Mammogram — left medio-lateral oblique. Patient age 31.
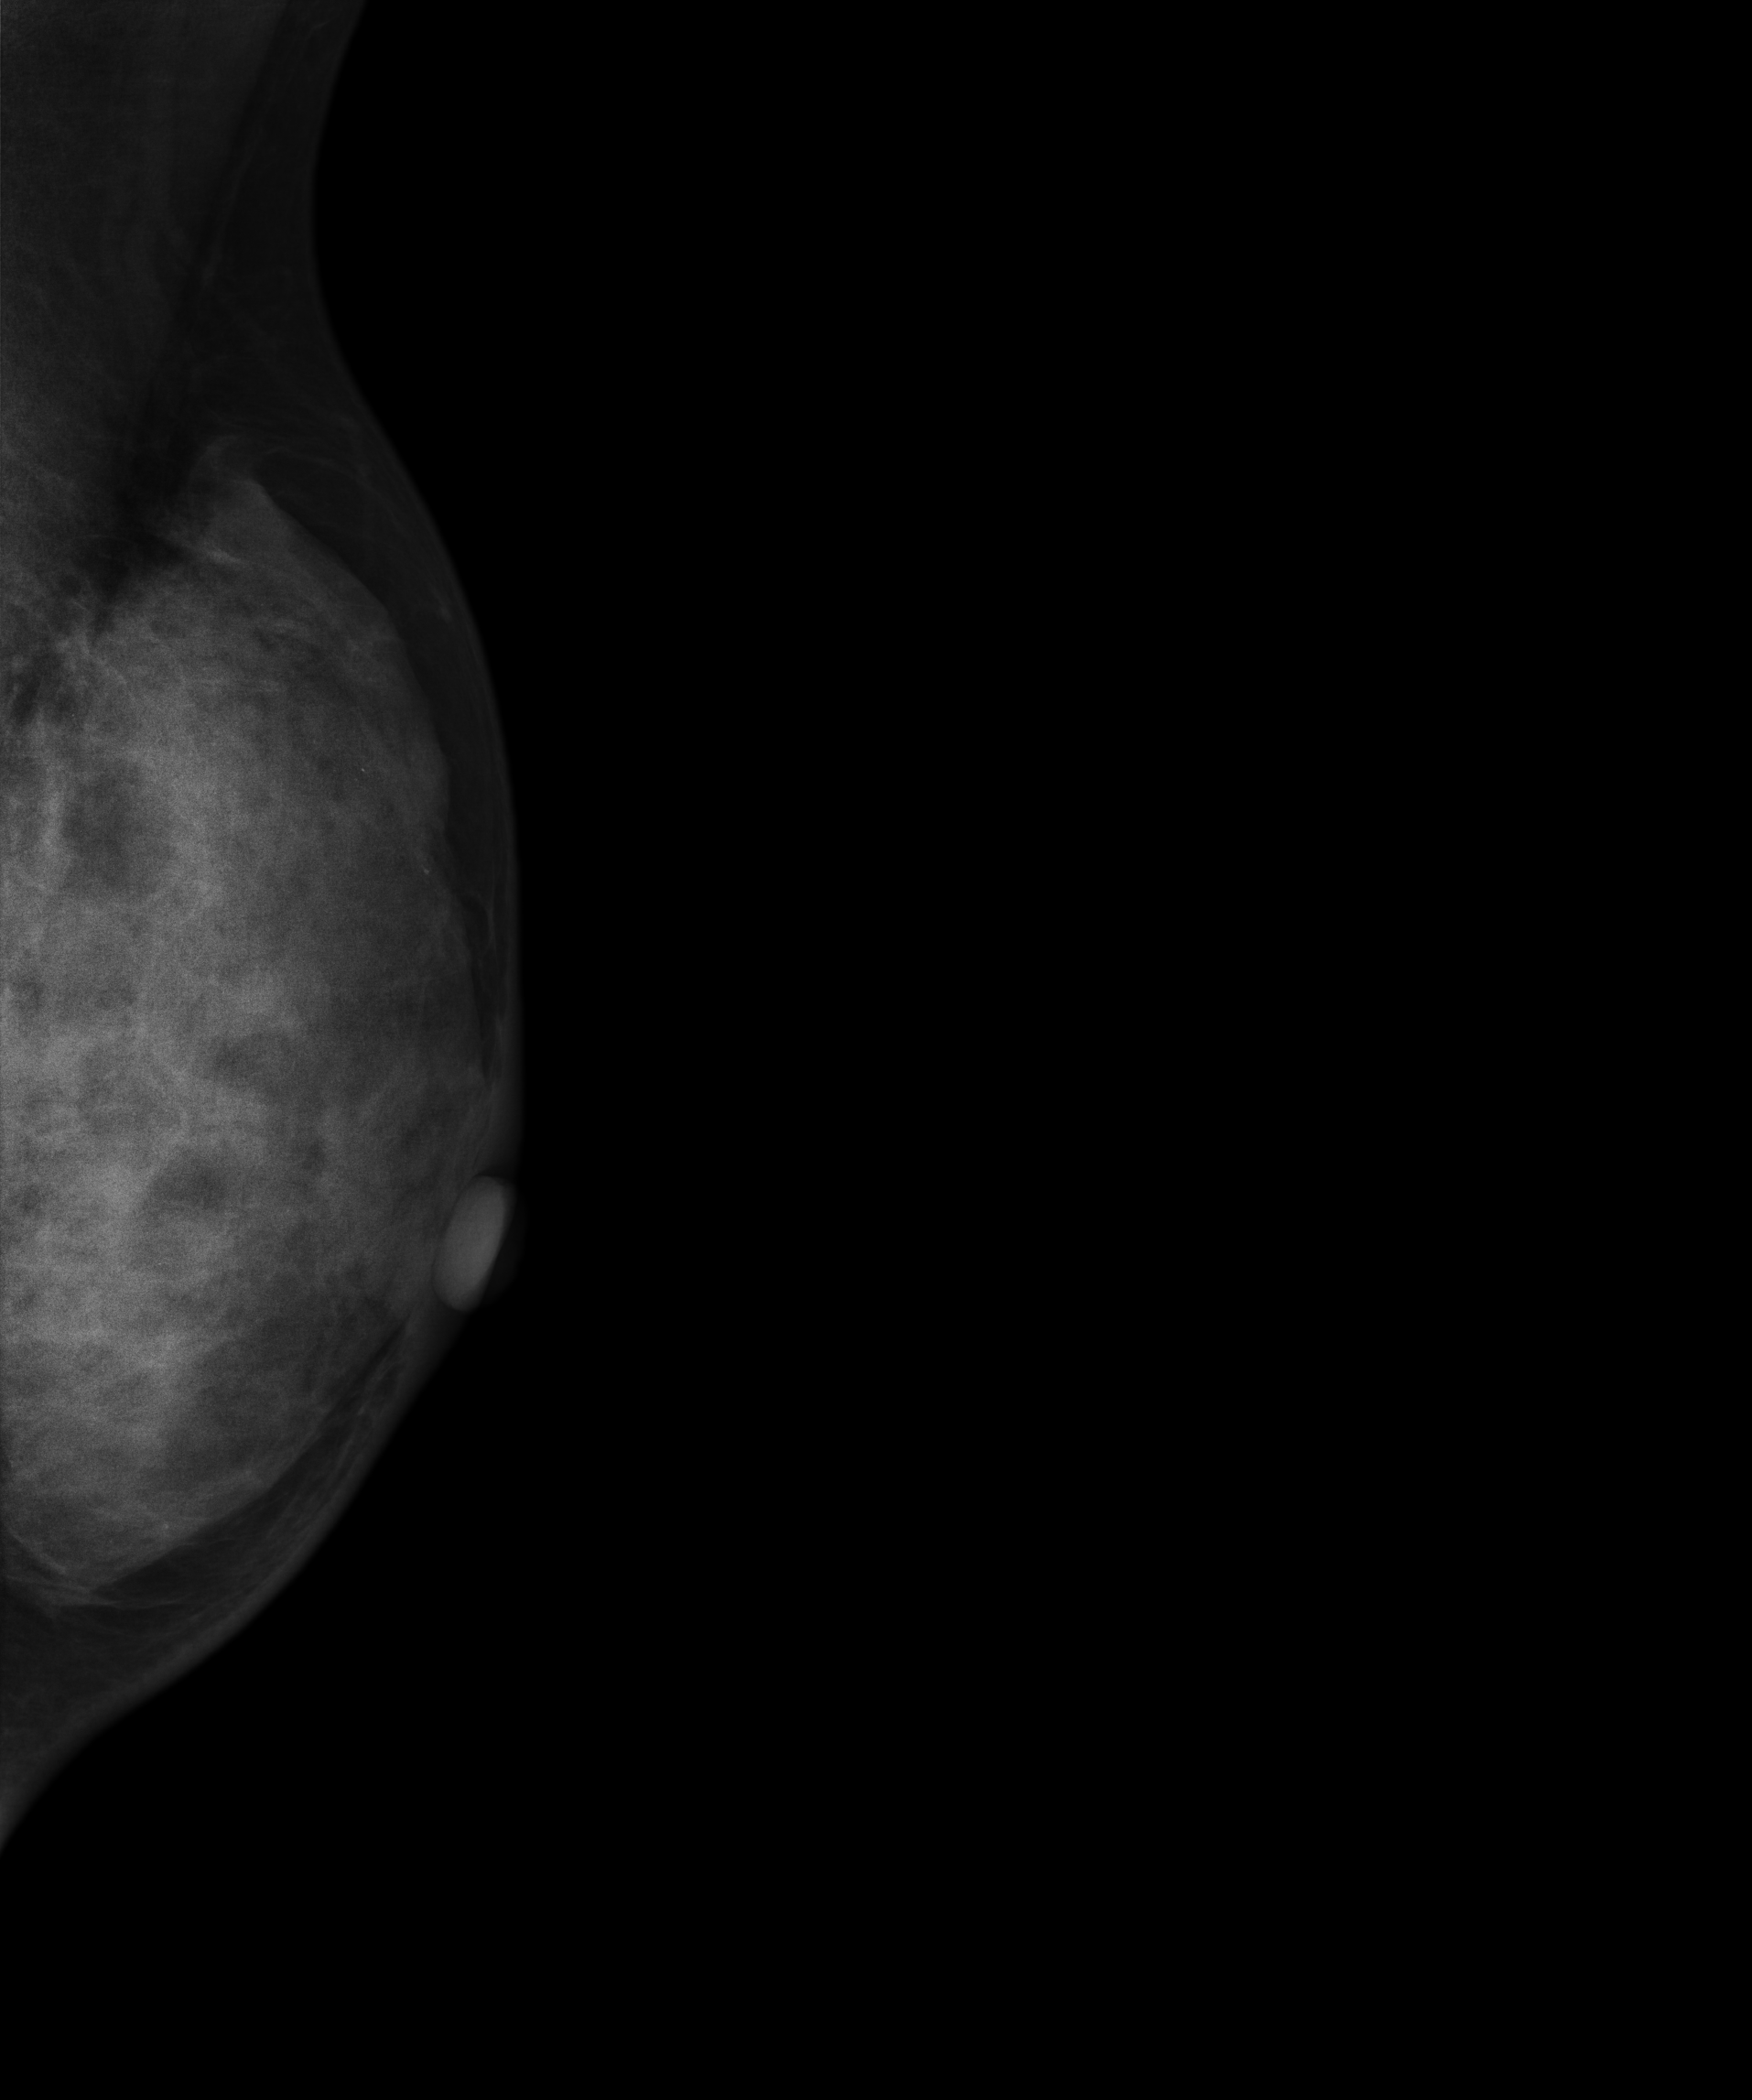
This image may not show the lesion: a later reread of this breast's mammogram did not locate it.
This breast has a mass and calcifications, histologically confirmed malignant. Molecular subtype: HER2-enriched.